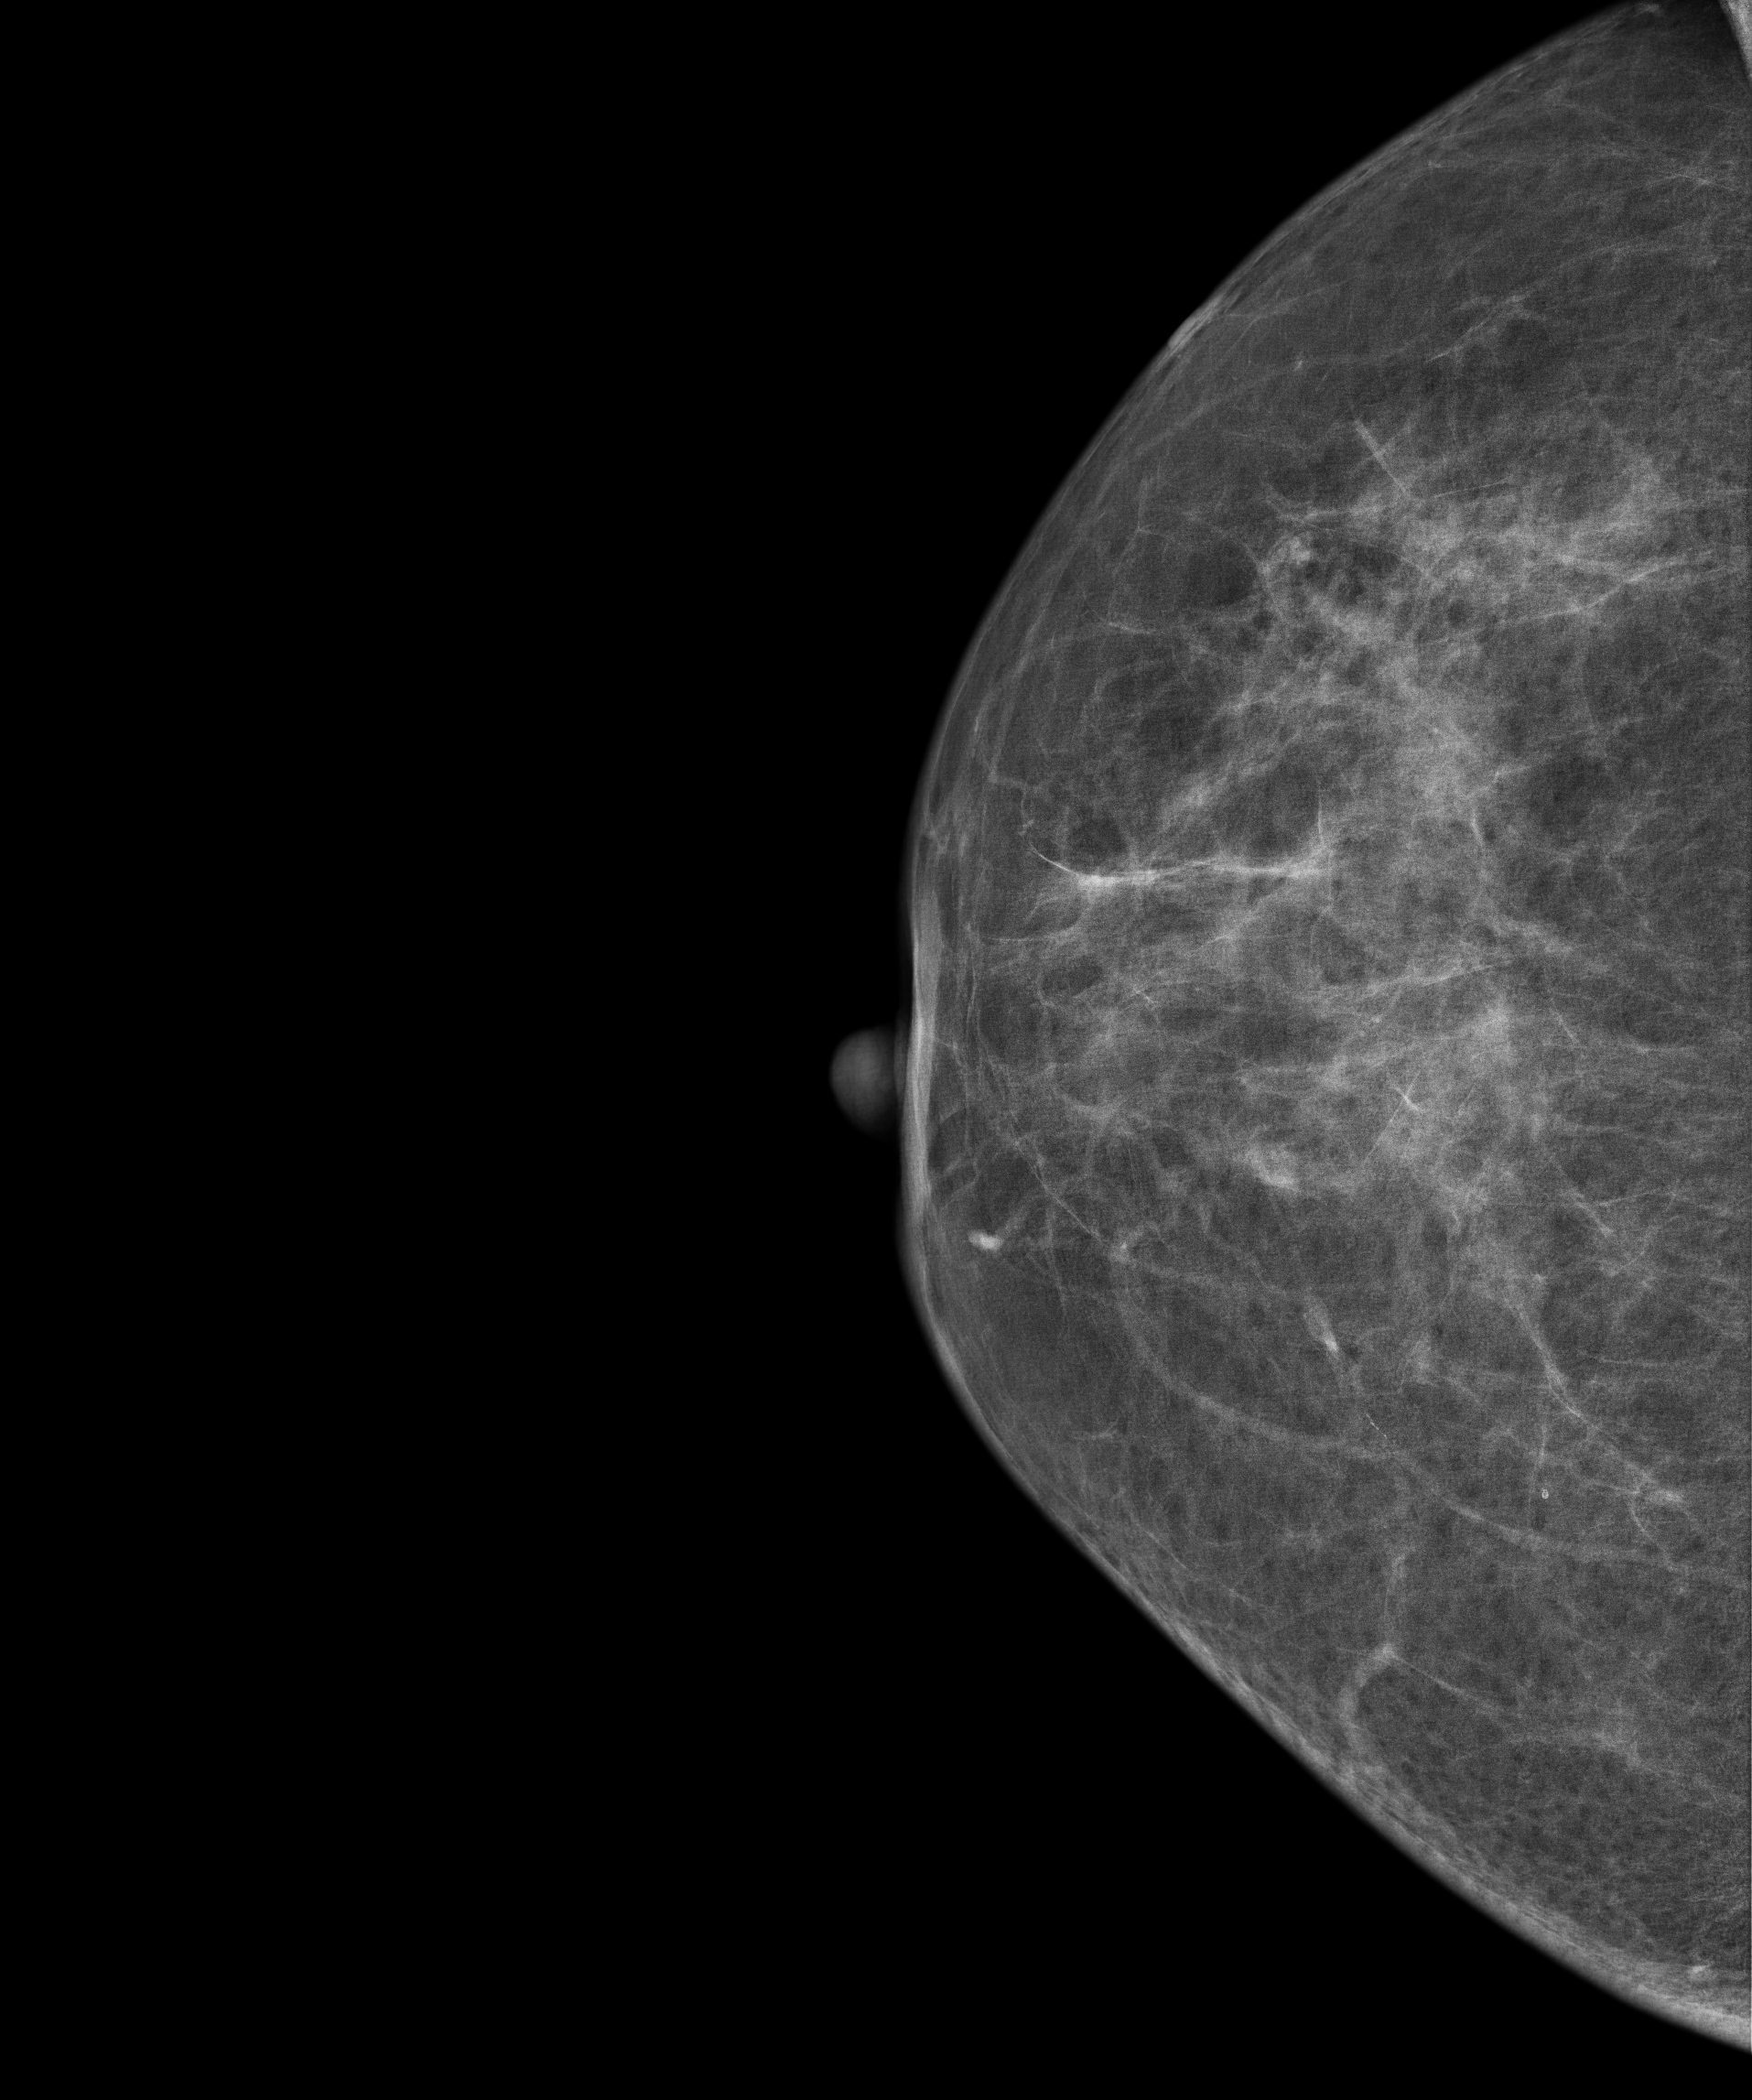
Right-breast mammogram, CC. 62-year-old patient.
Contralateral breast — no documented abnormality on this side.